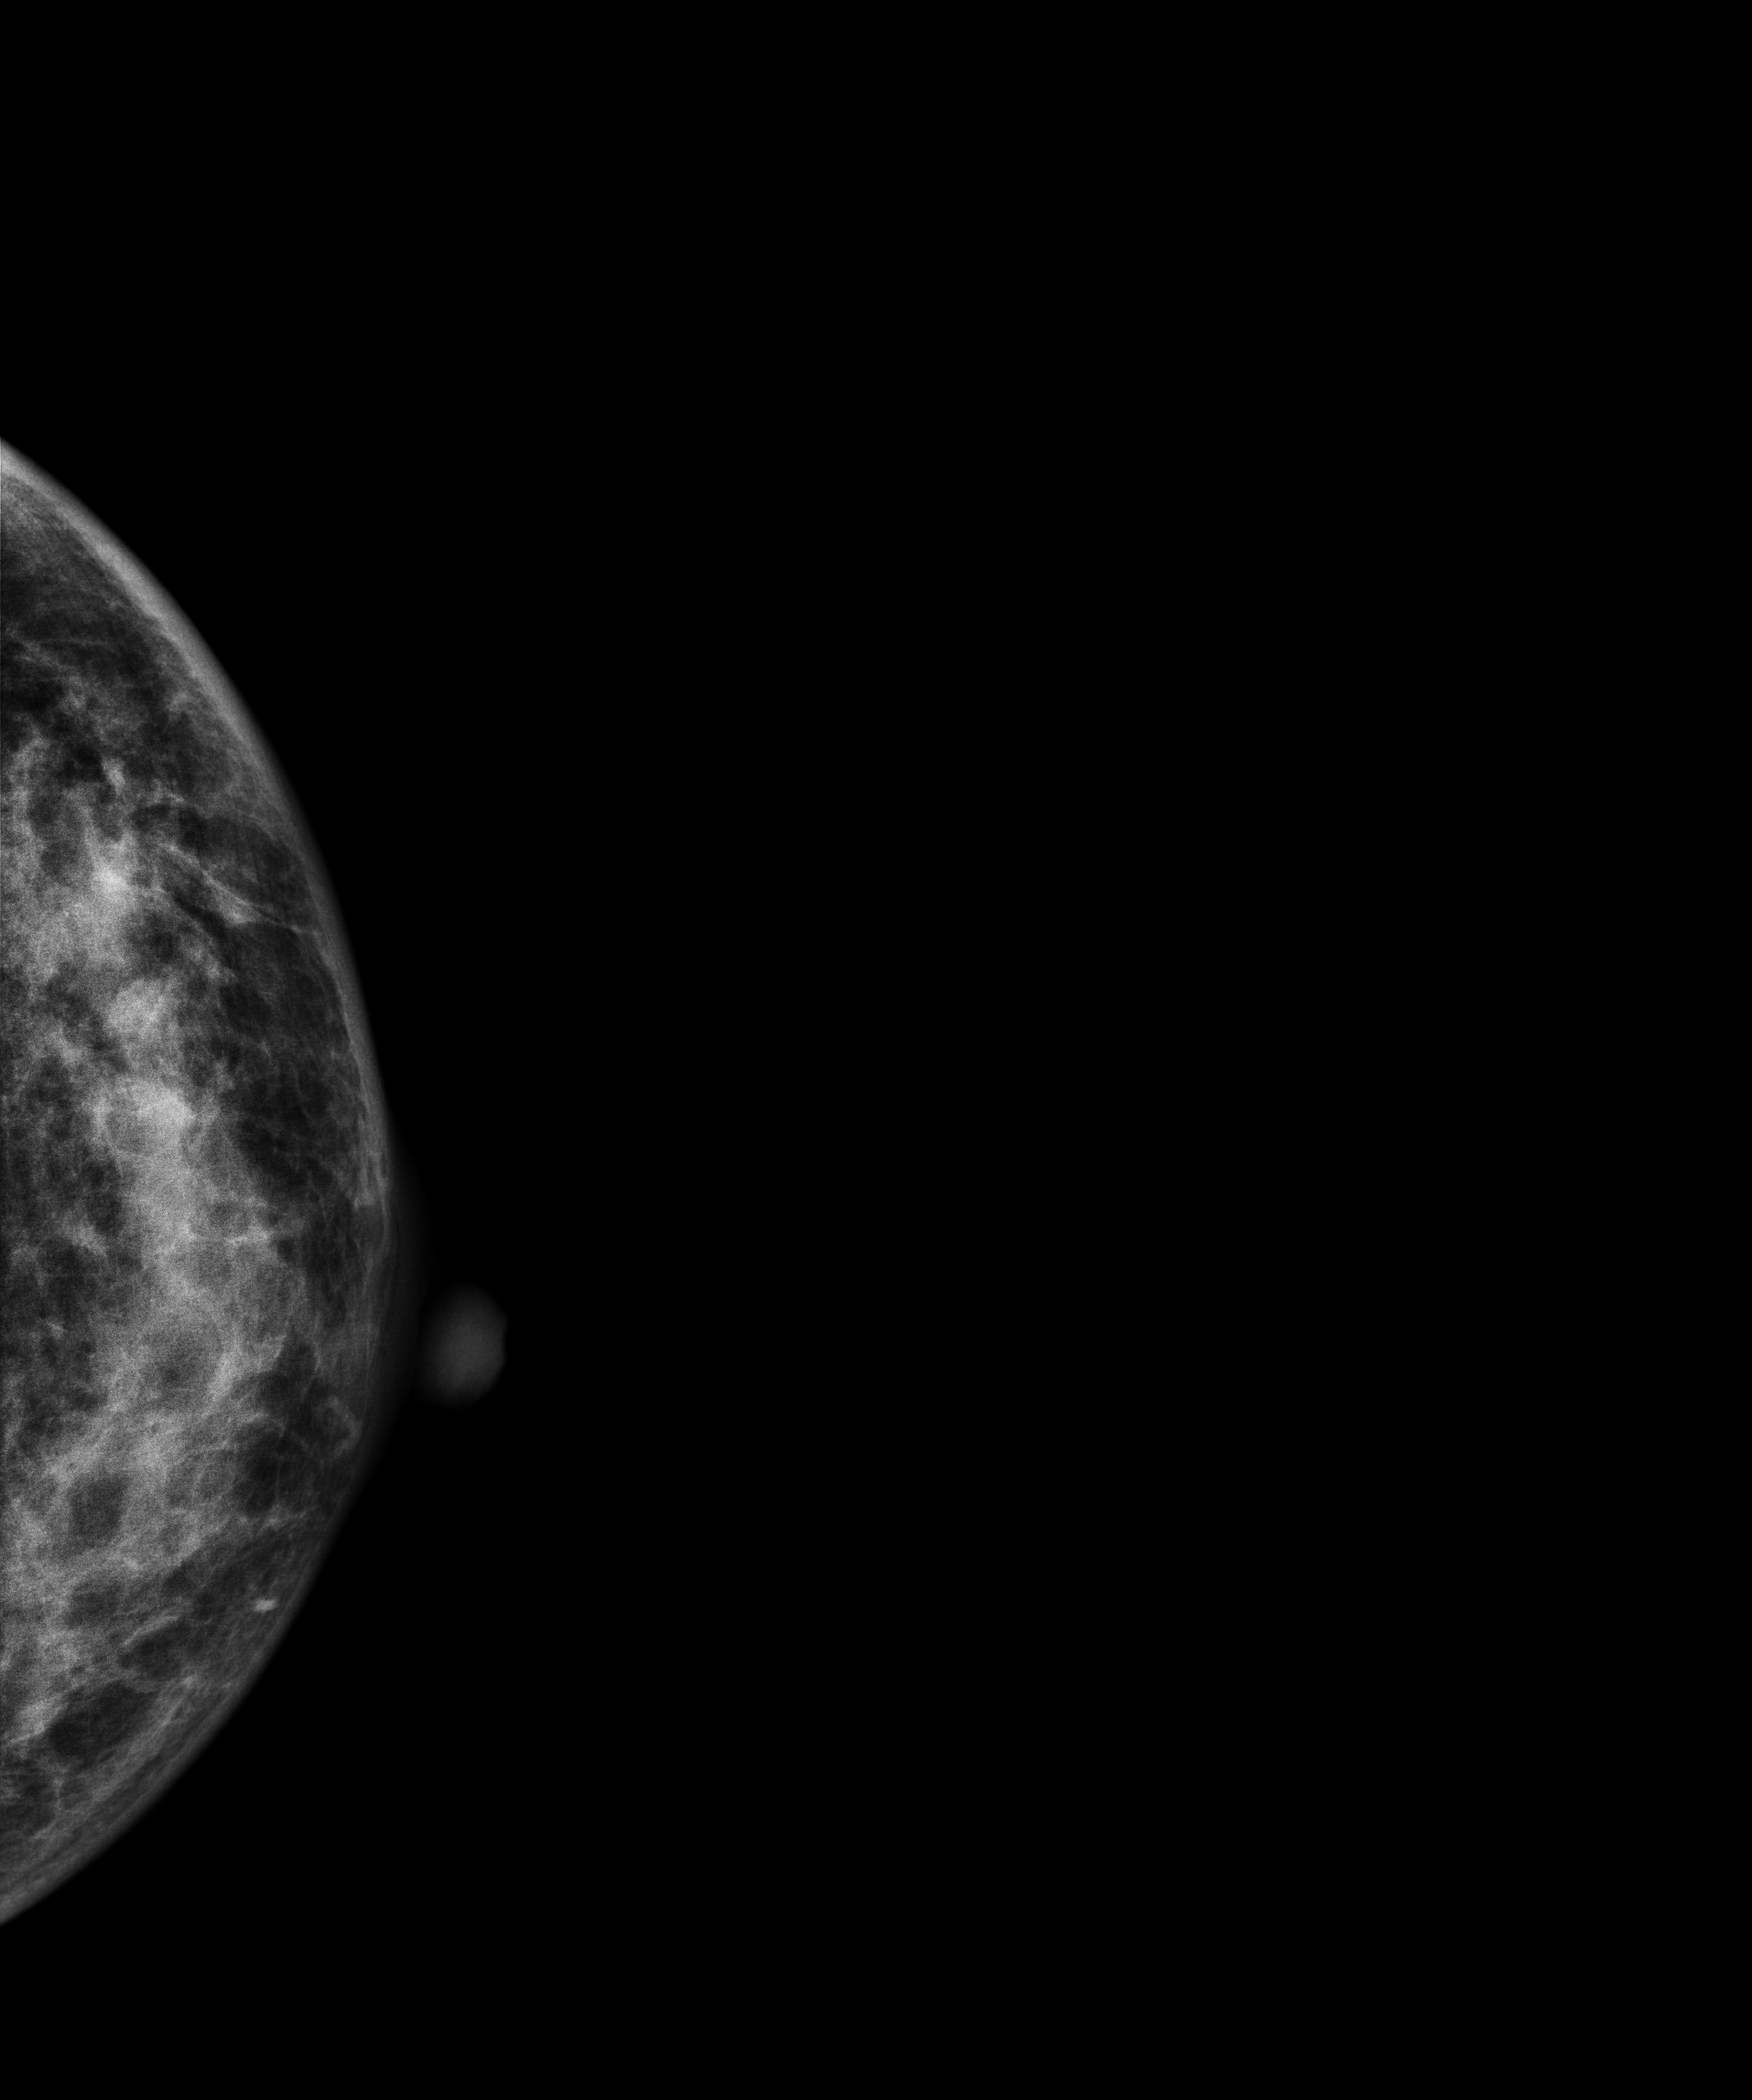
Left-breast mammogram, cranio-caudal. 42-year-old patient.
This breast has a mass, biopsy-proven malignant. Molecular subtype: luminal A.